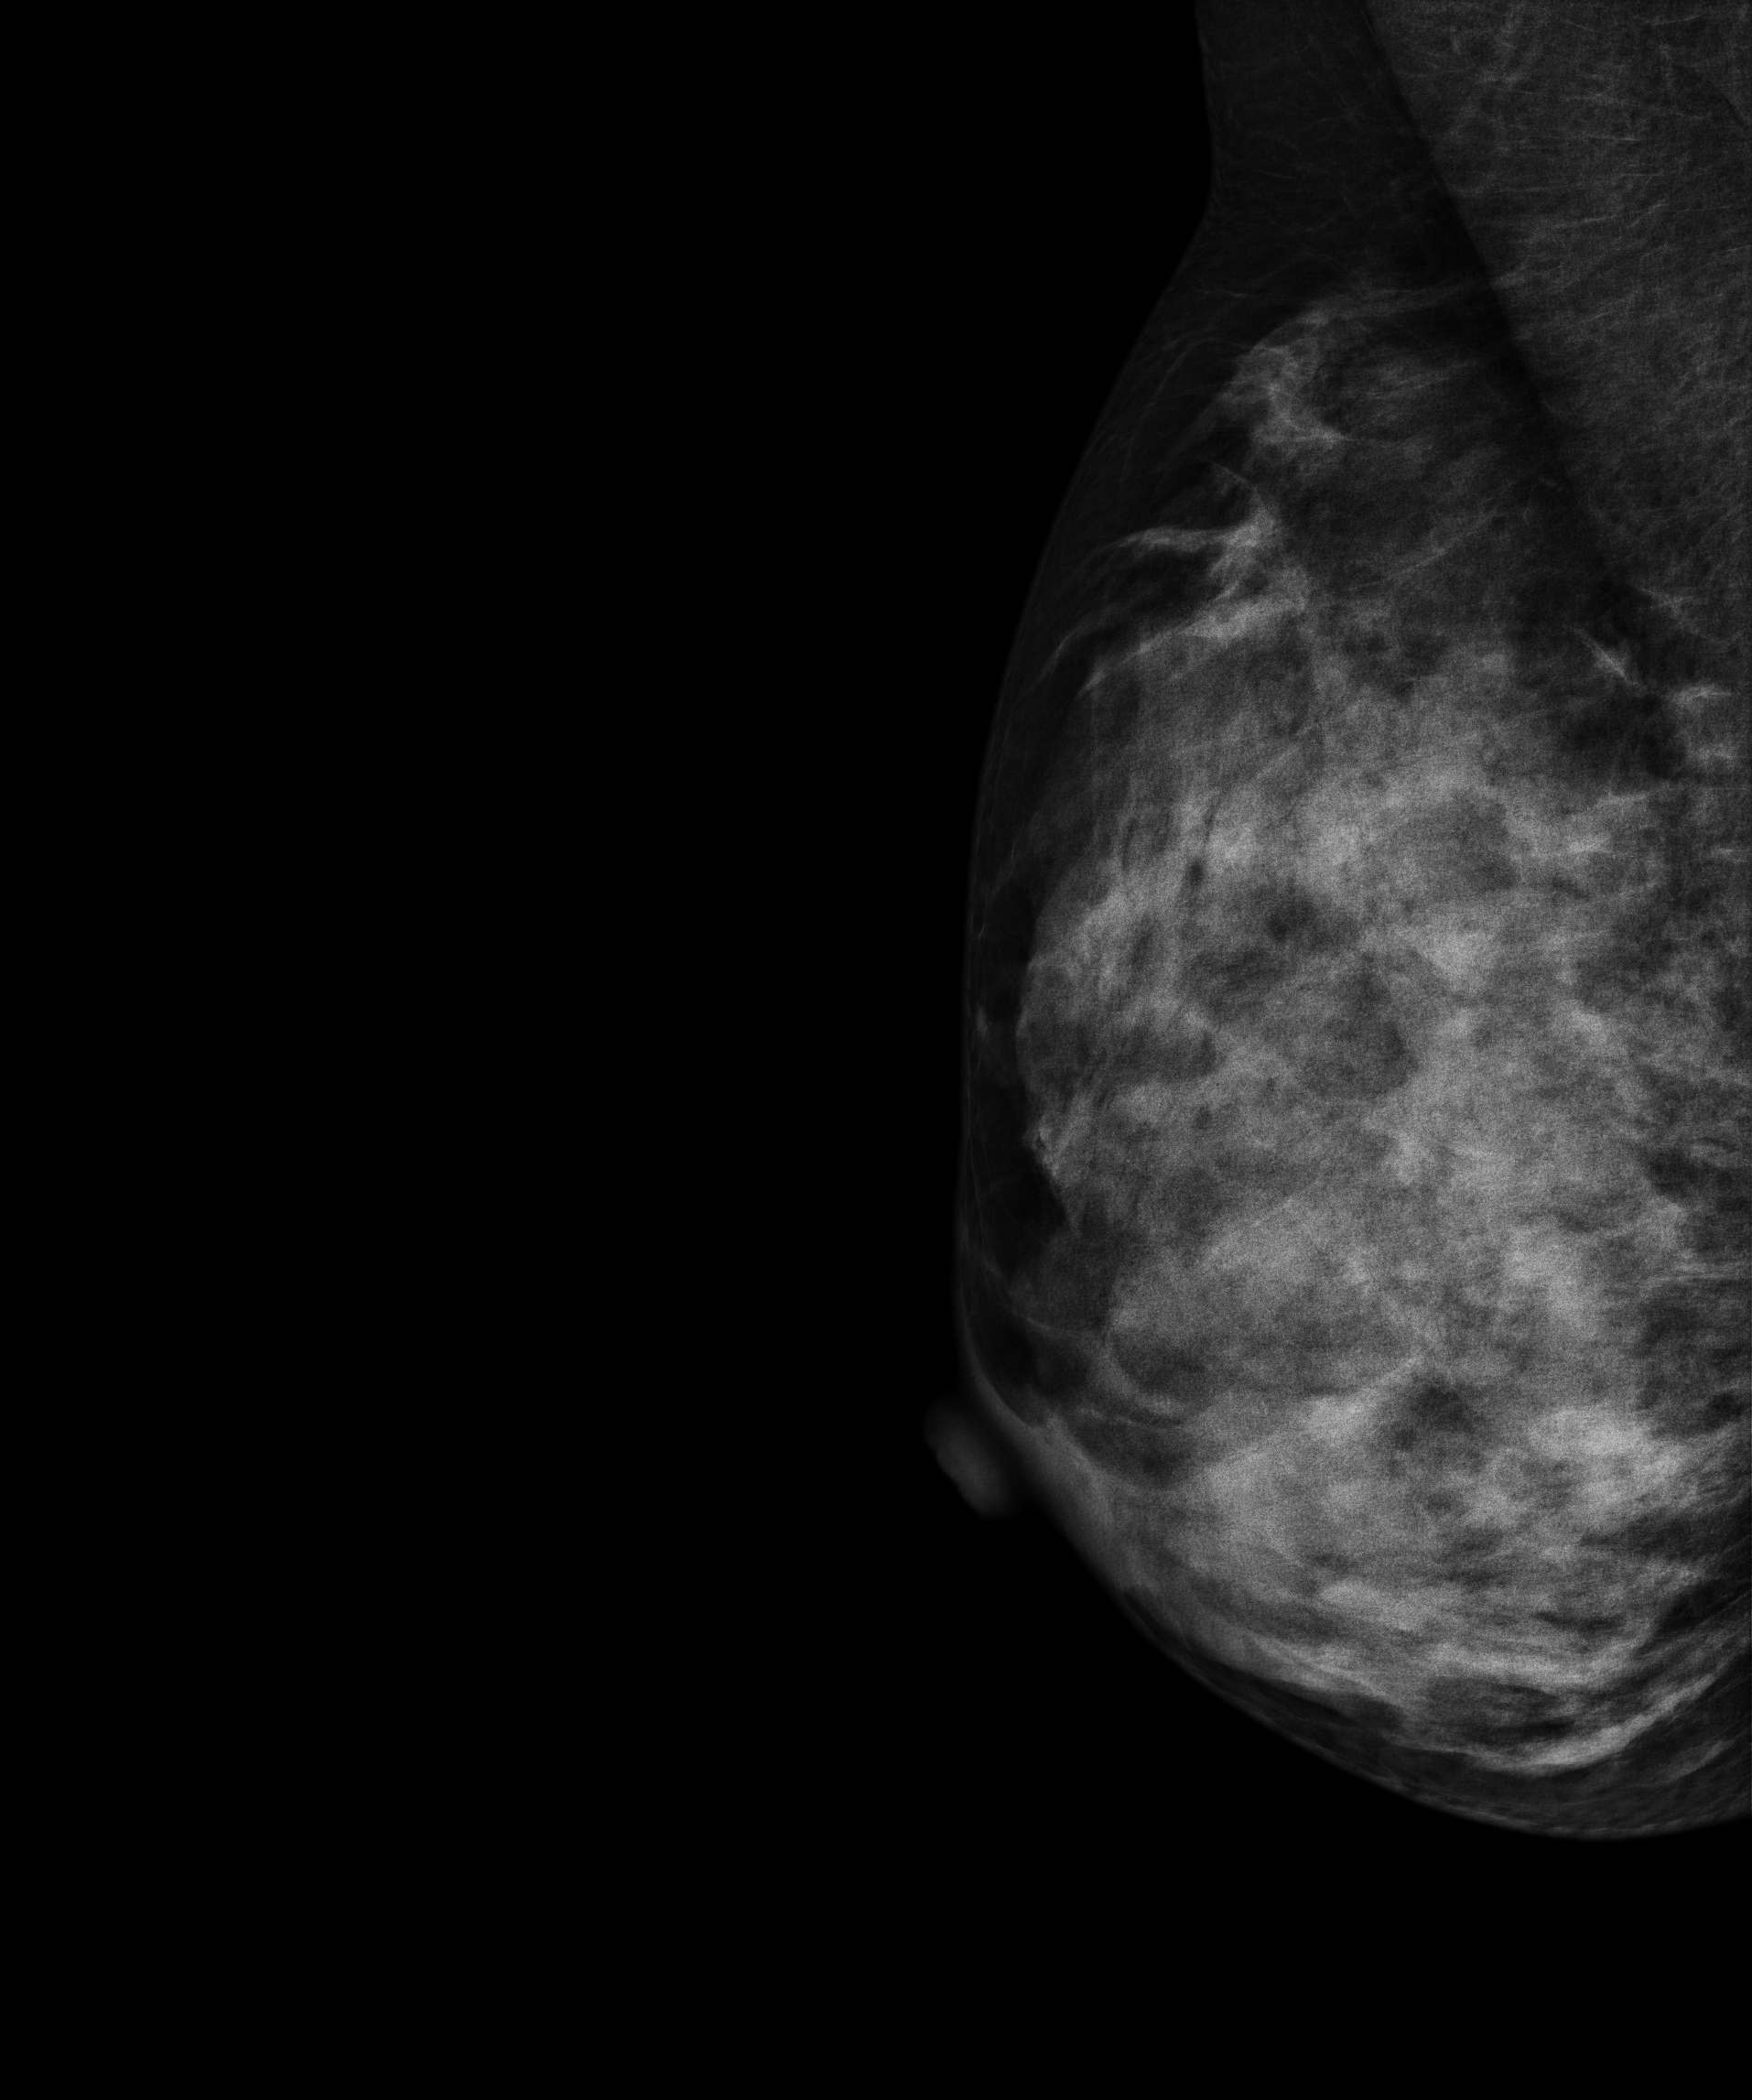
Mammogram, right breast, medio-lateral oblique view. 27 y/o patient.
Contralateral breast — no documented abnormality on this side.